Cranio-caudal mammogram of the left breast. 40-year-old patient.
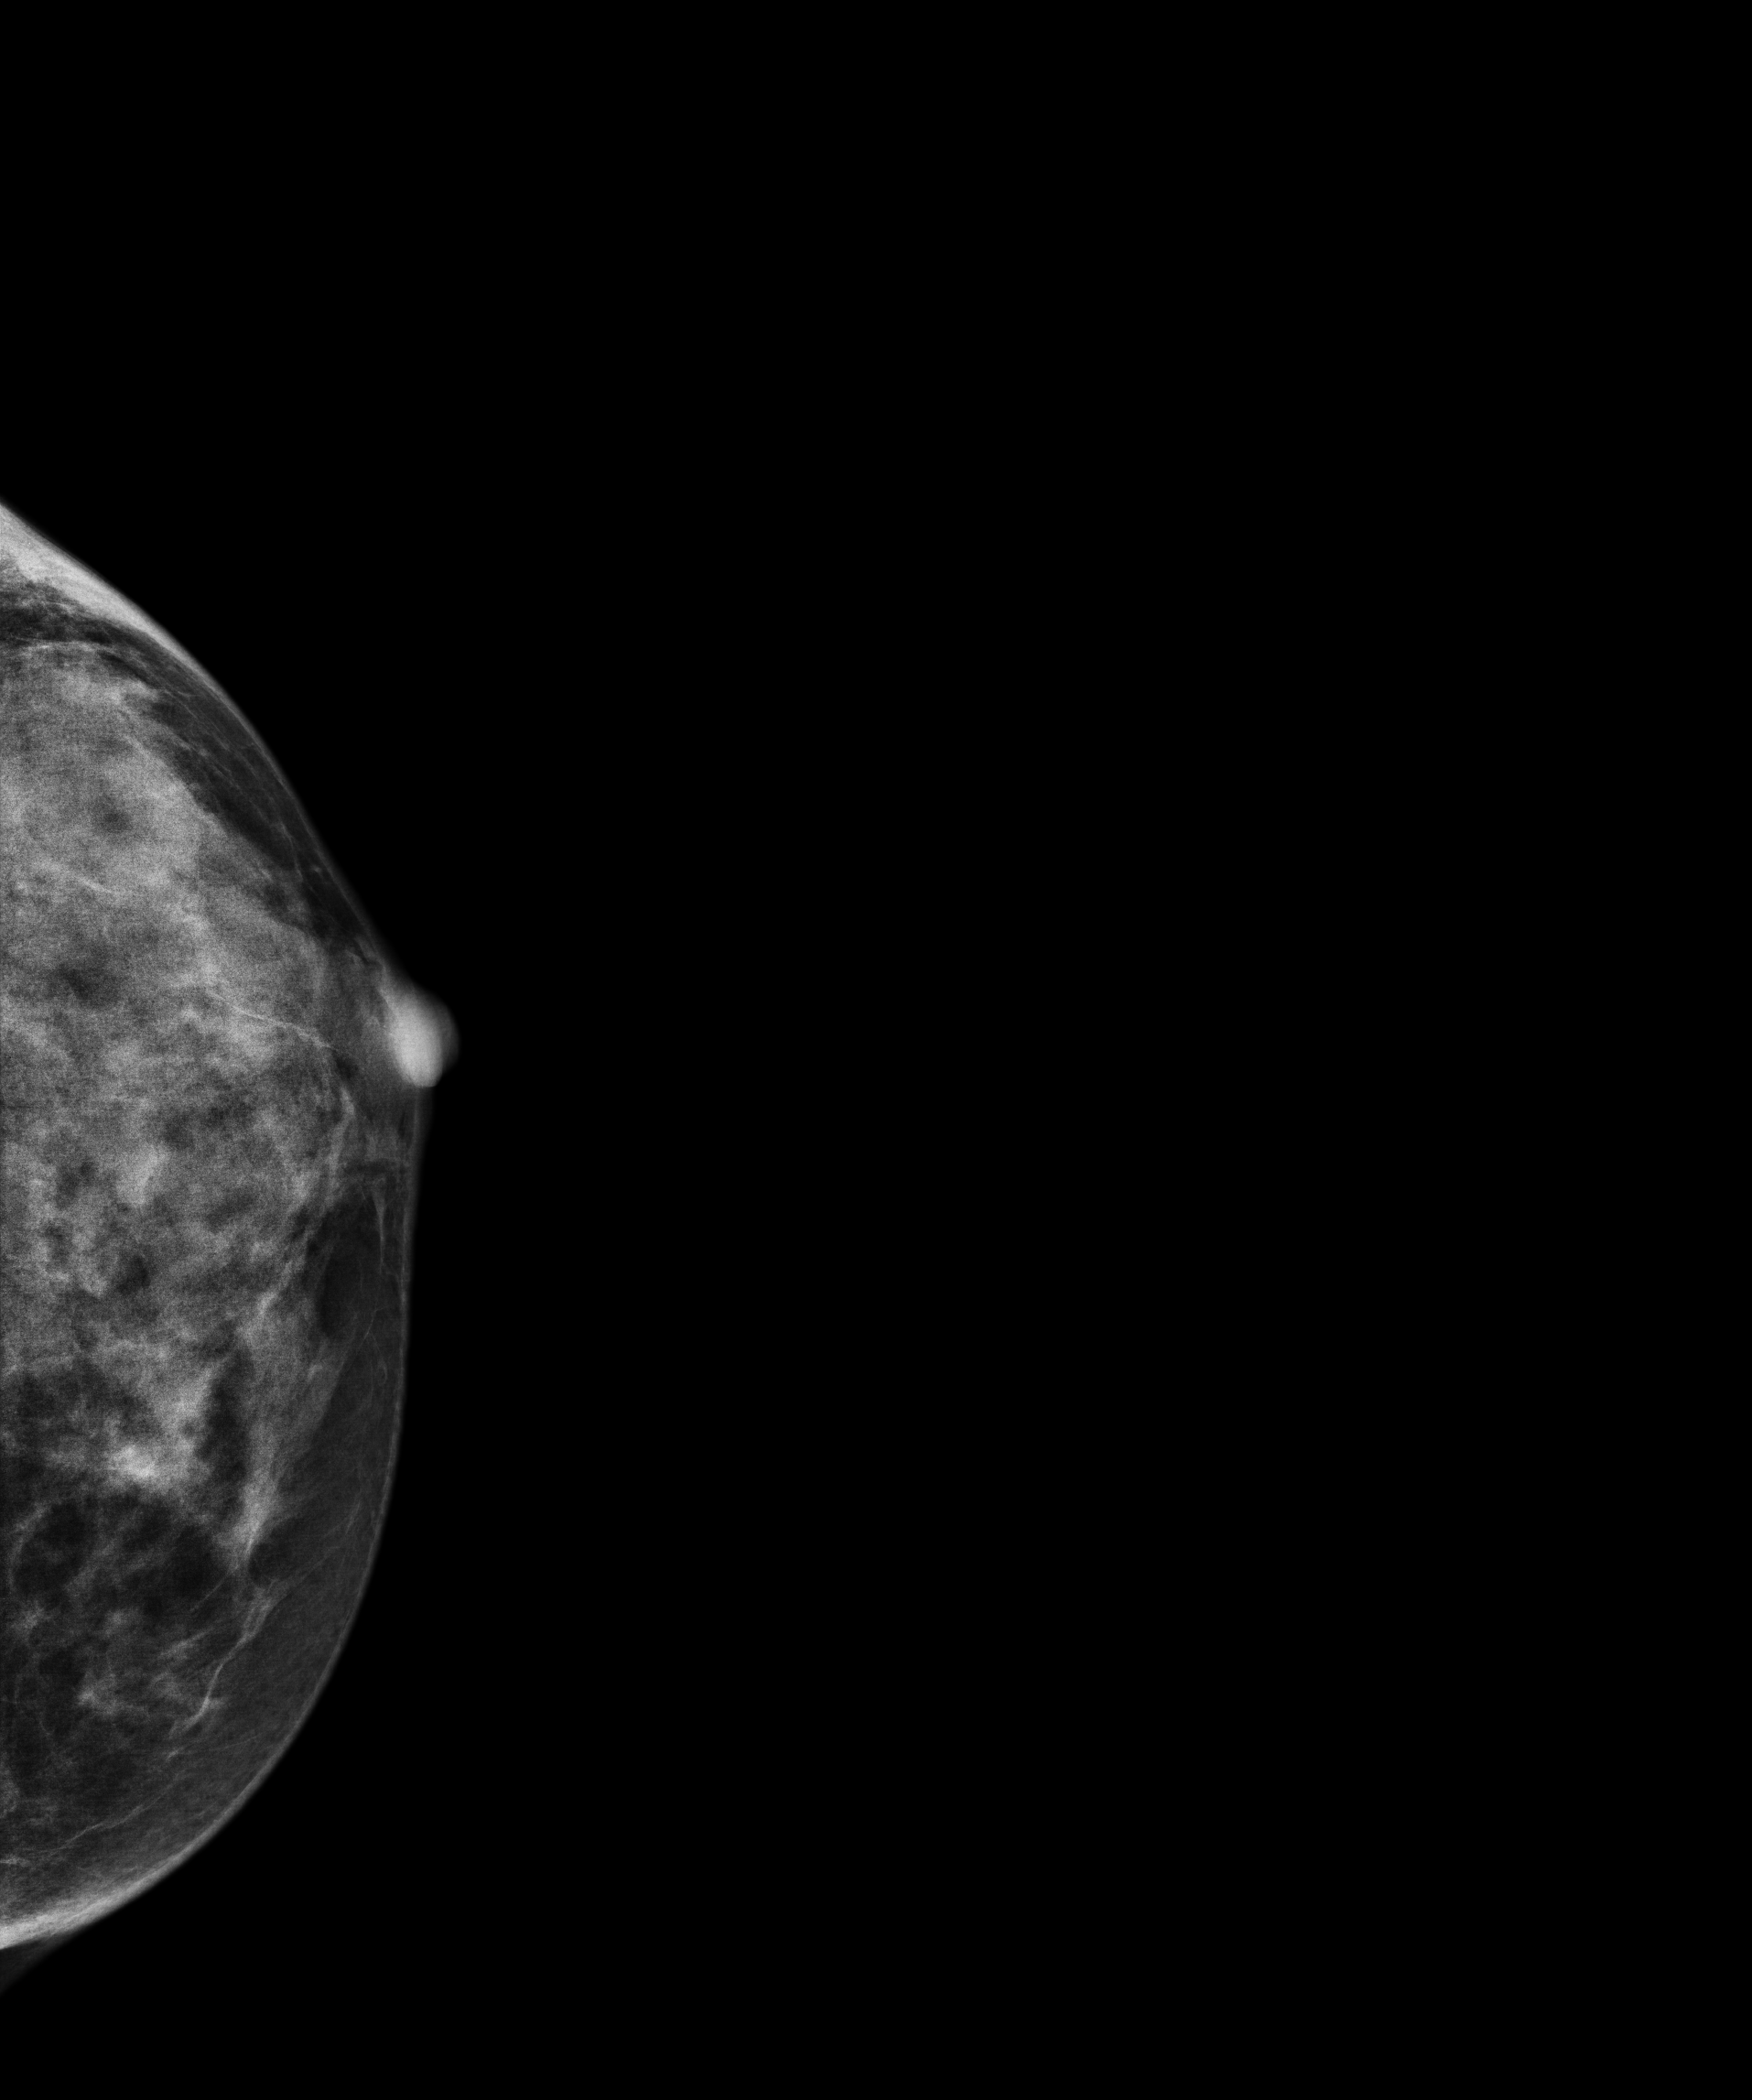
This breast has a mass, biopsy-proven malignant. Molecular subtype: triple-negative.